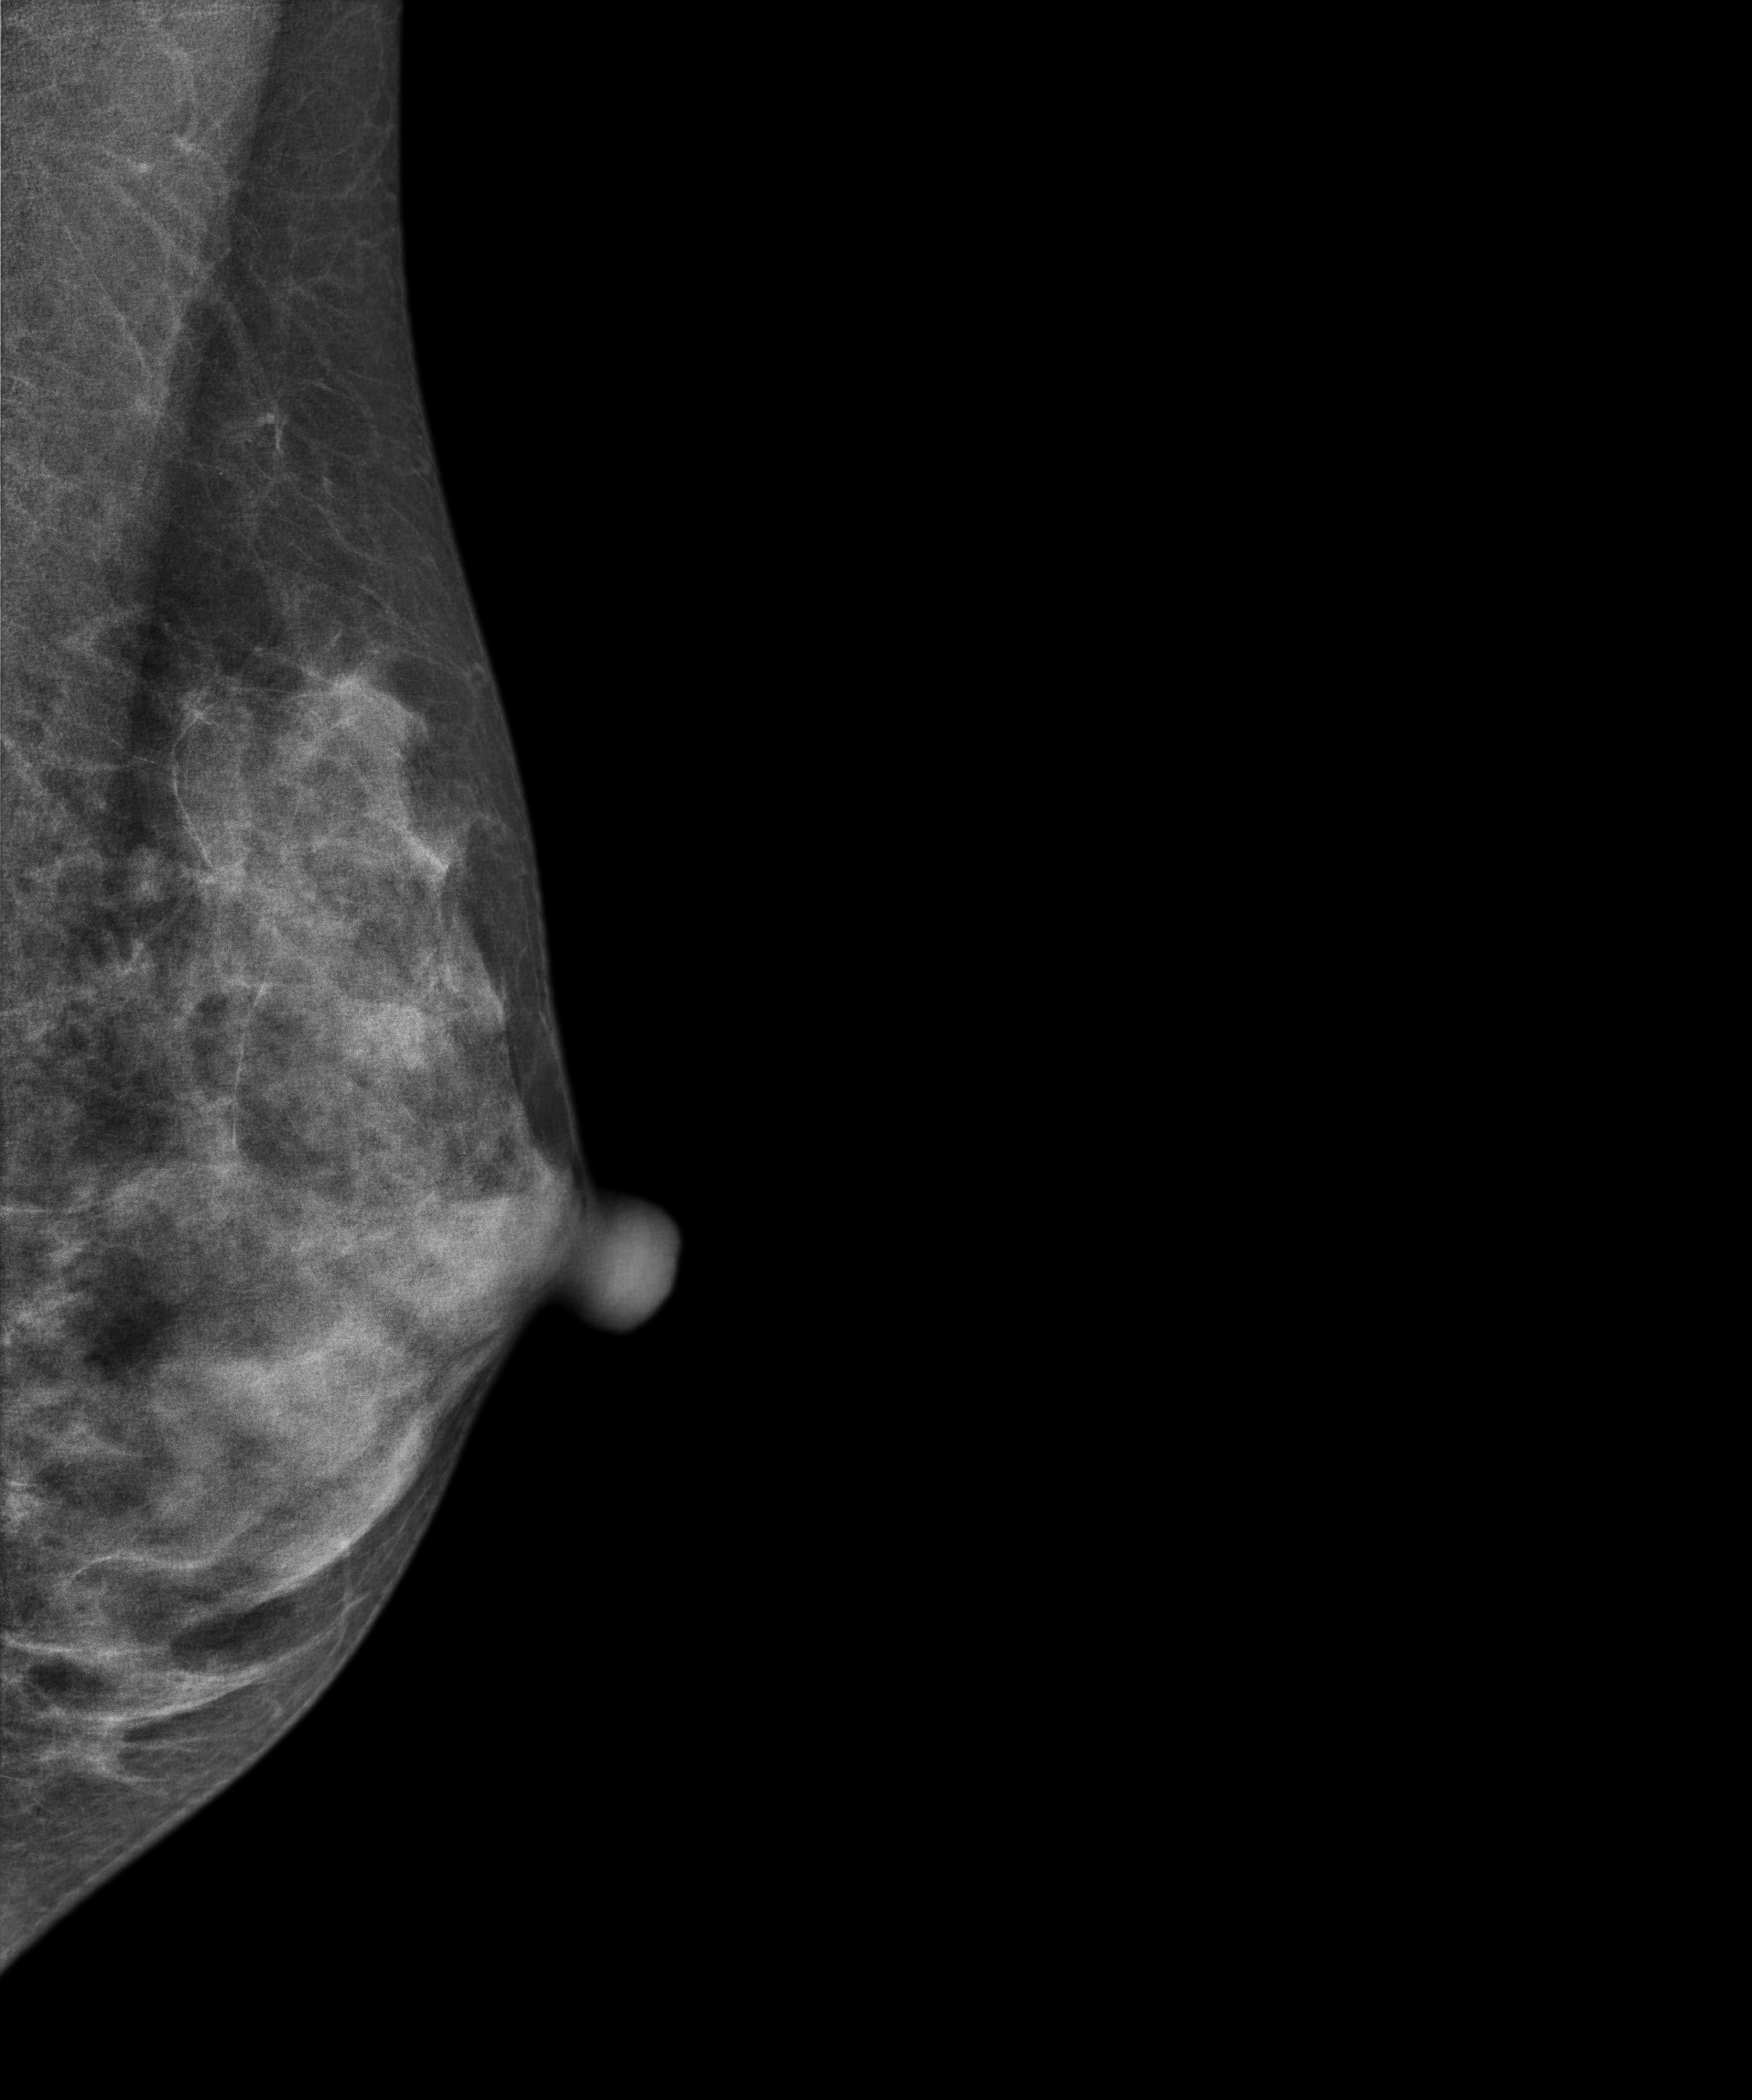
Mammogram, left breast, MLO view. 37 y/o patient.
Contralateral breast — no documented abnormality on this side.